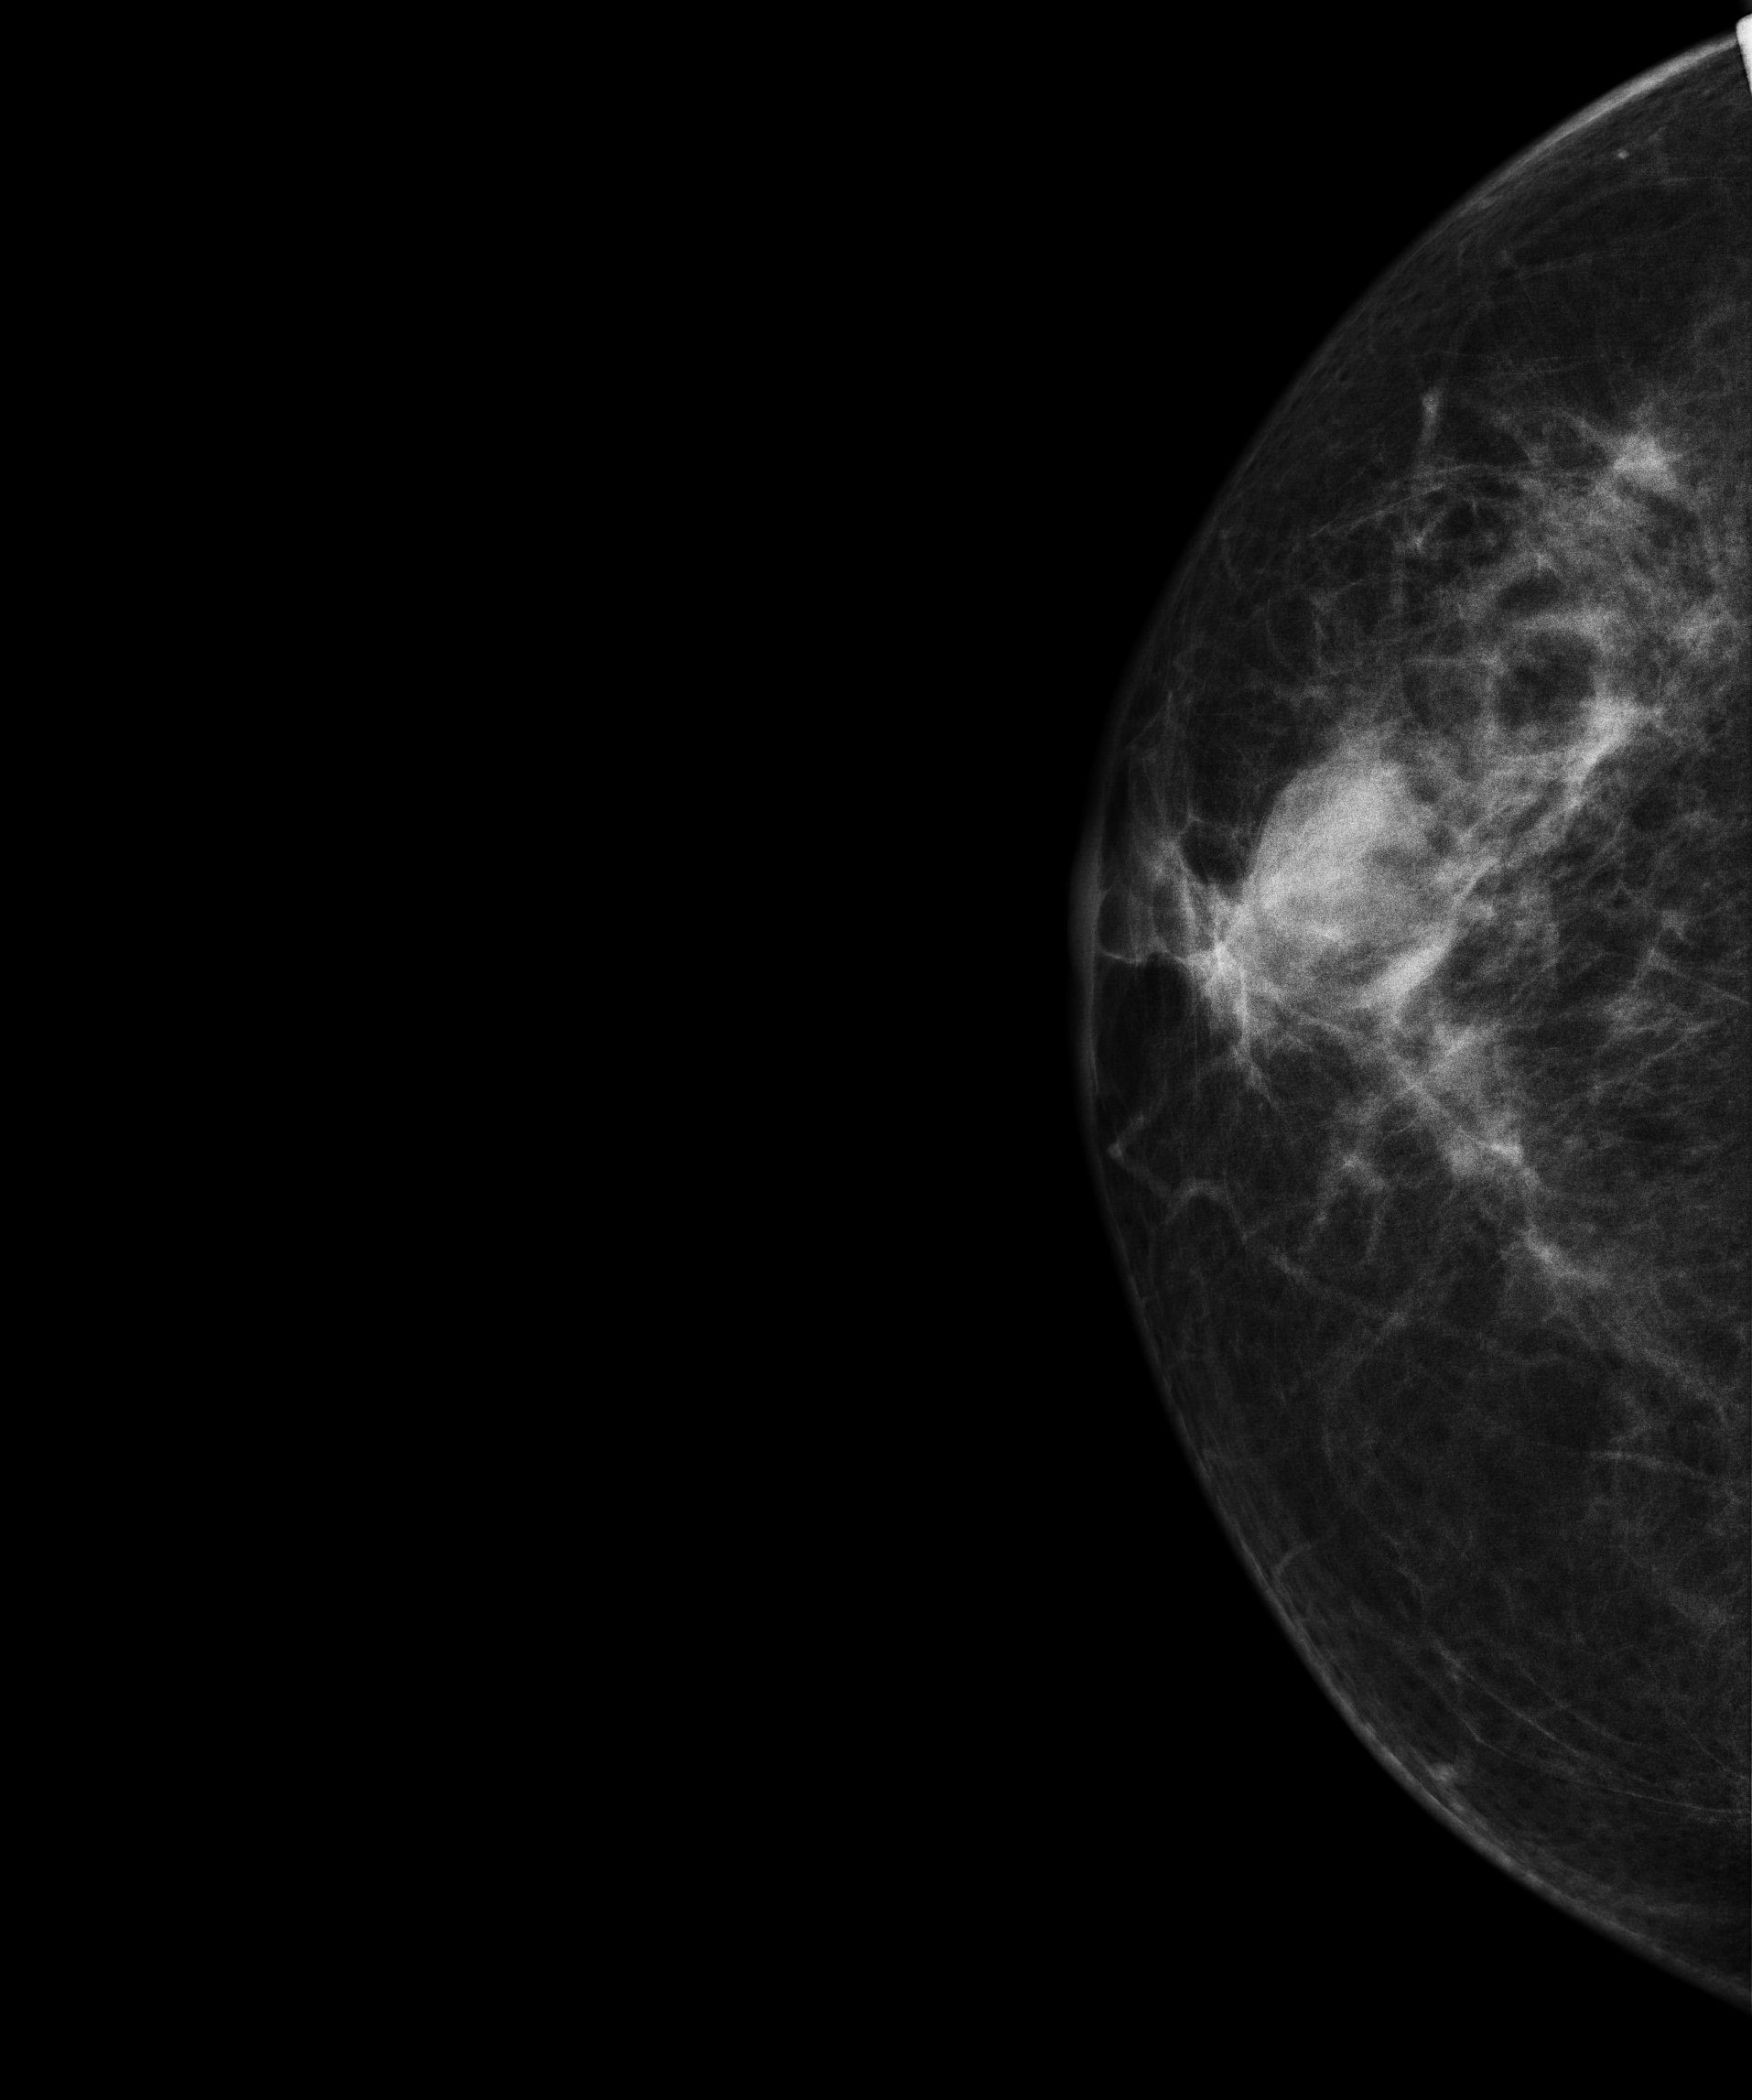
Right-breast mammogram, cranio-caudal. Patient age 58.
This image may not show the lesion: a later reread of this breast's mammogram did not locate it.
This breast has a mass, pathology-confirmed benign.